Mammogram — left cranio-caudal. Patient age 49.
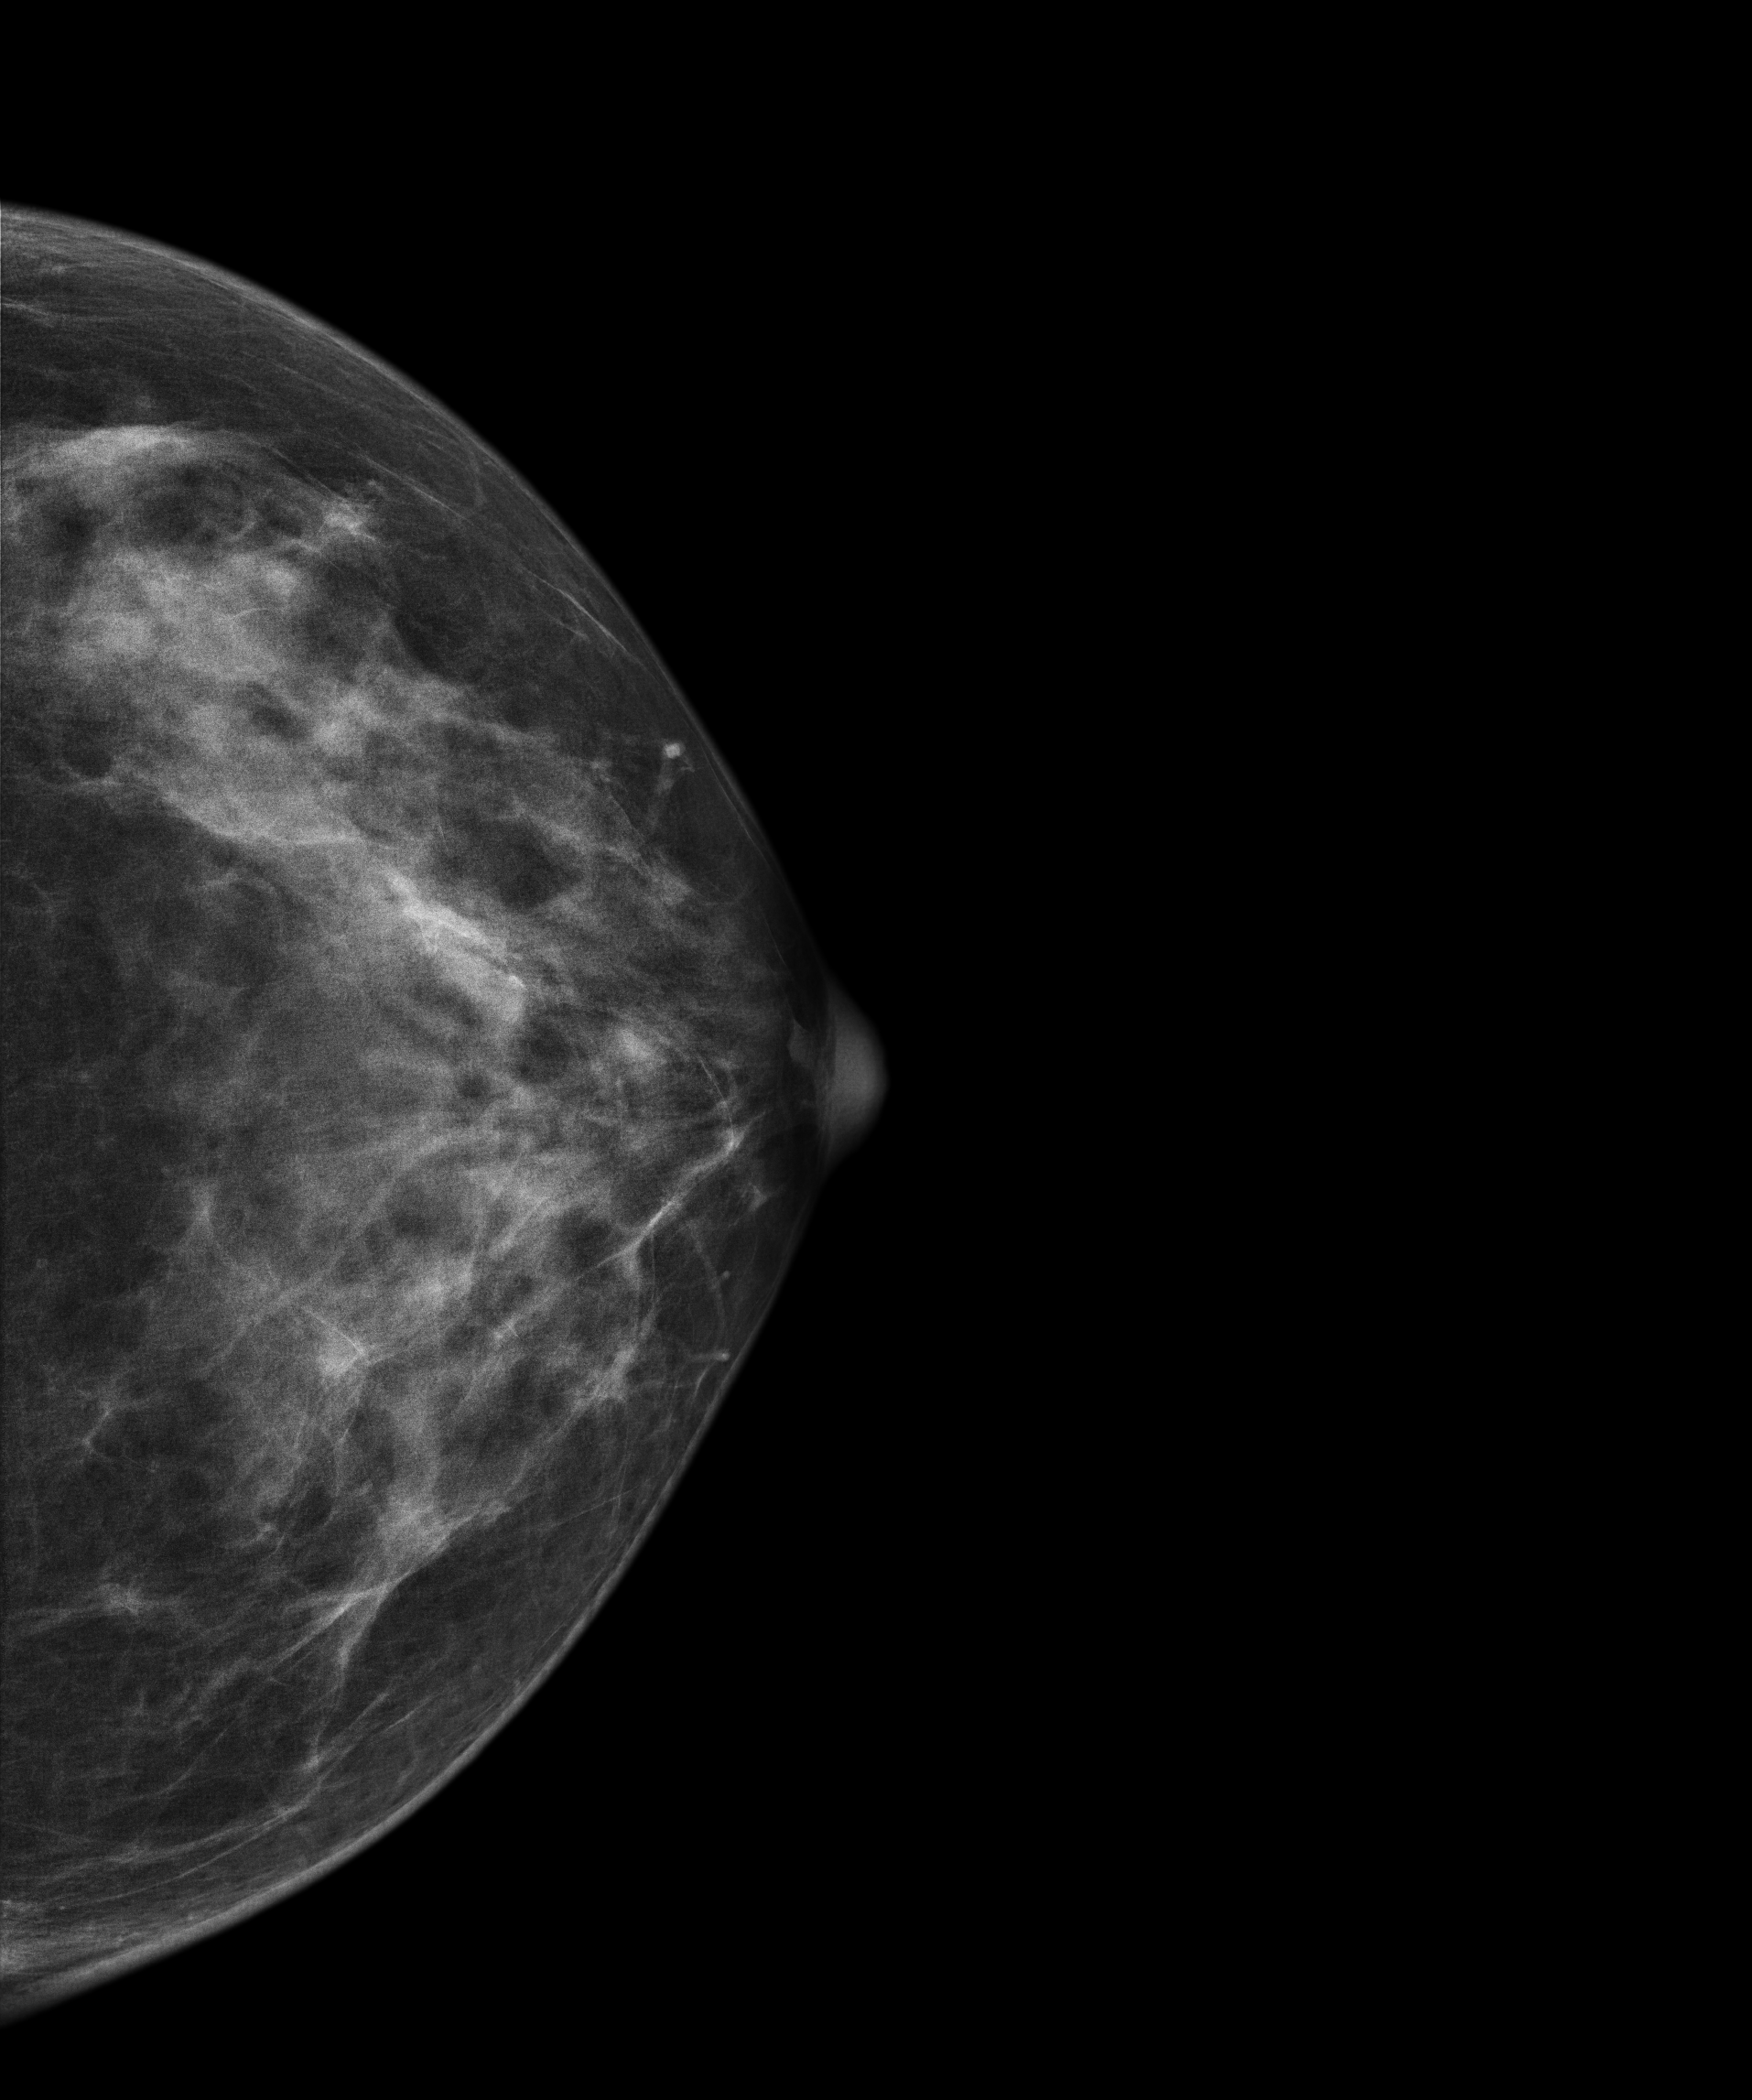
Contralateral breast — no documented abnormality on this side.